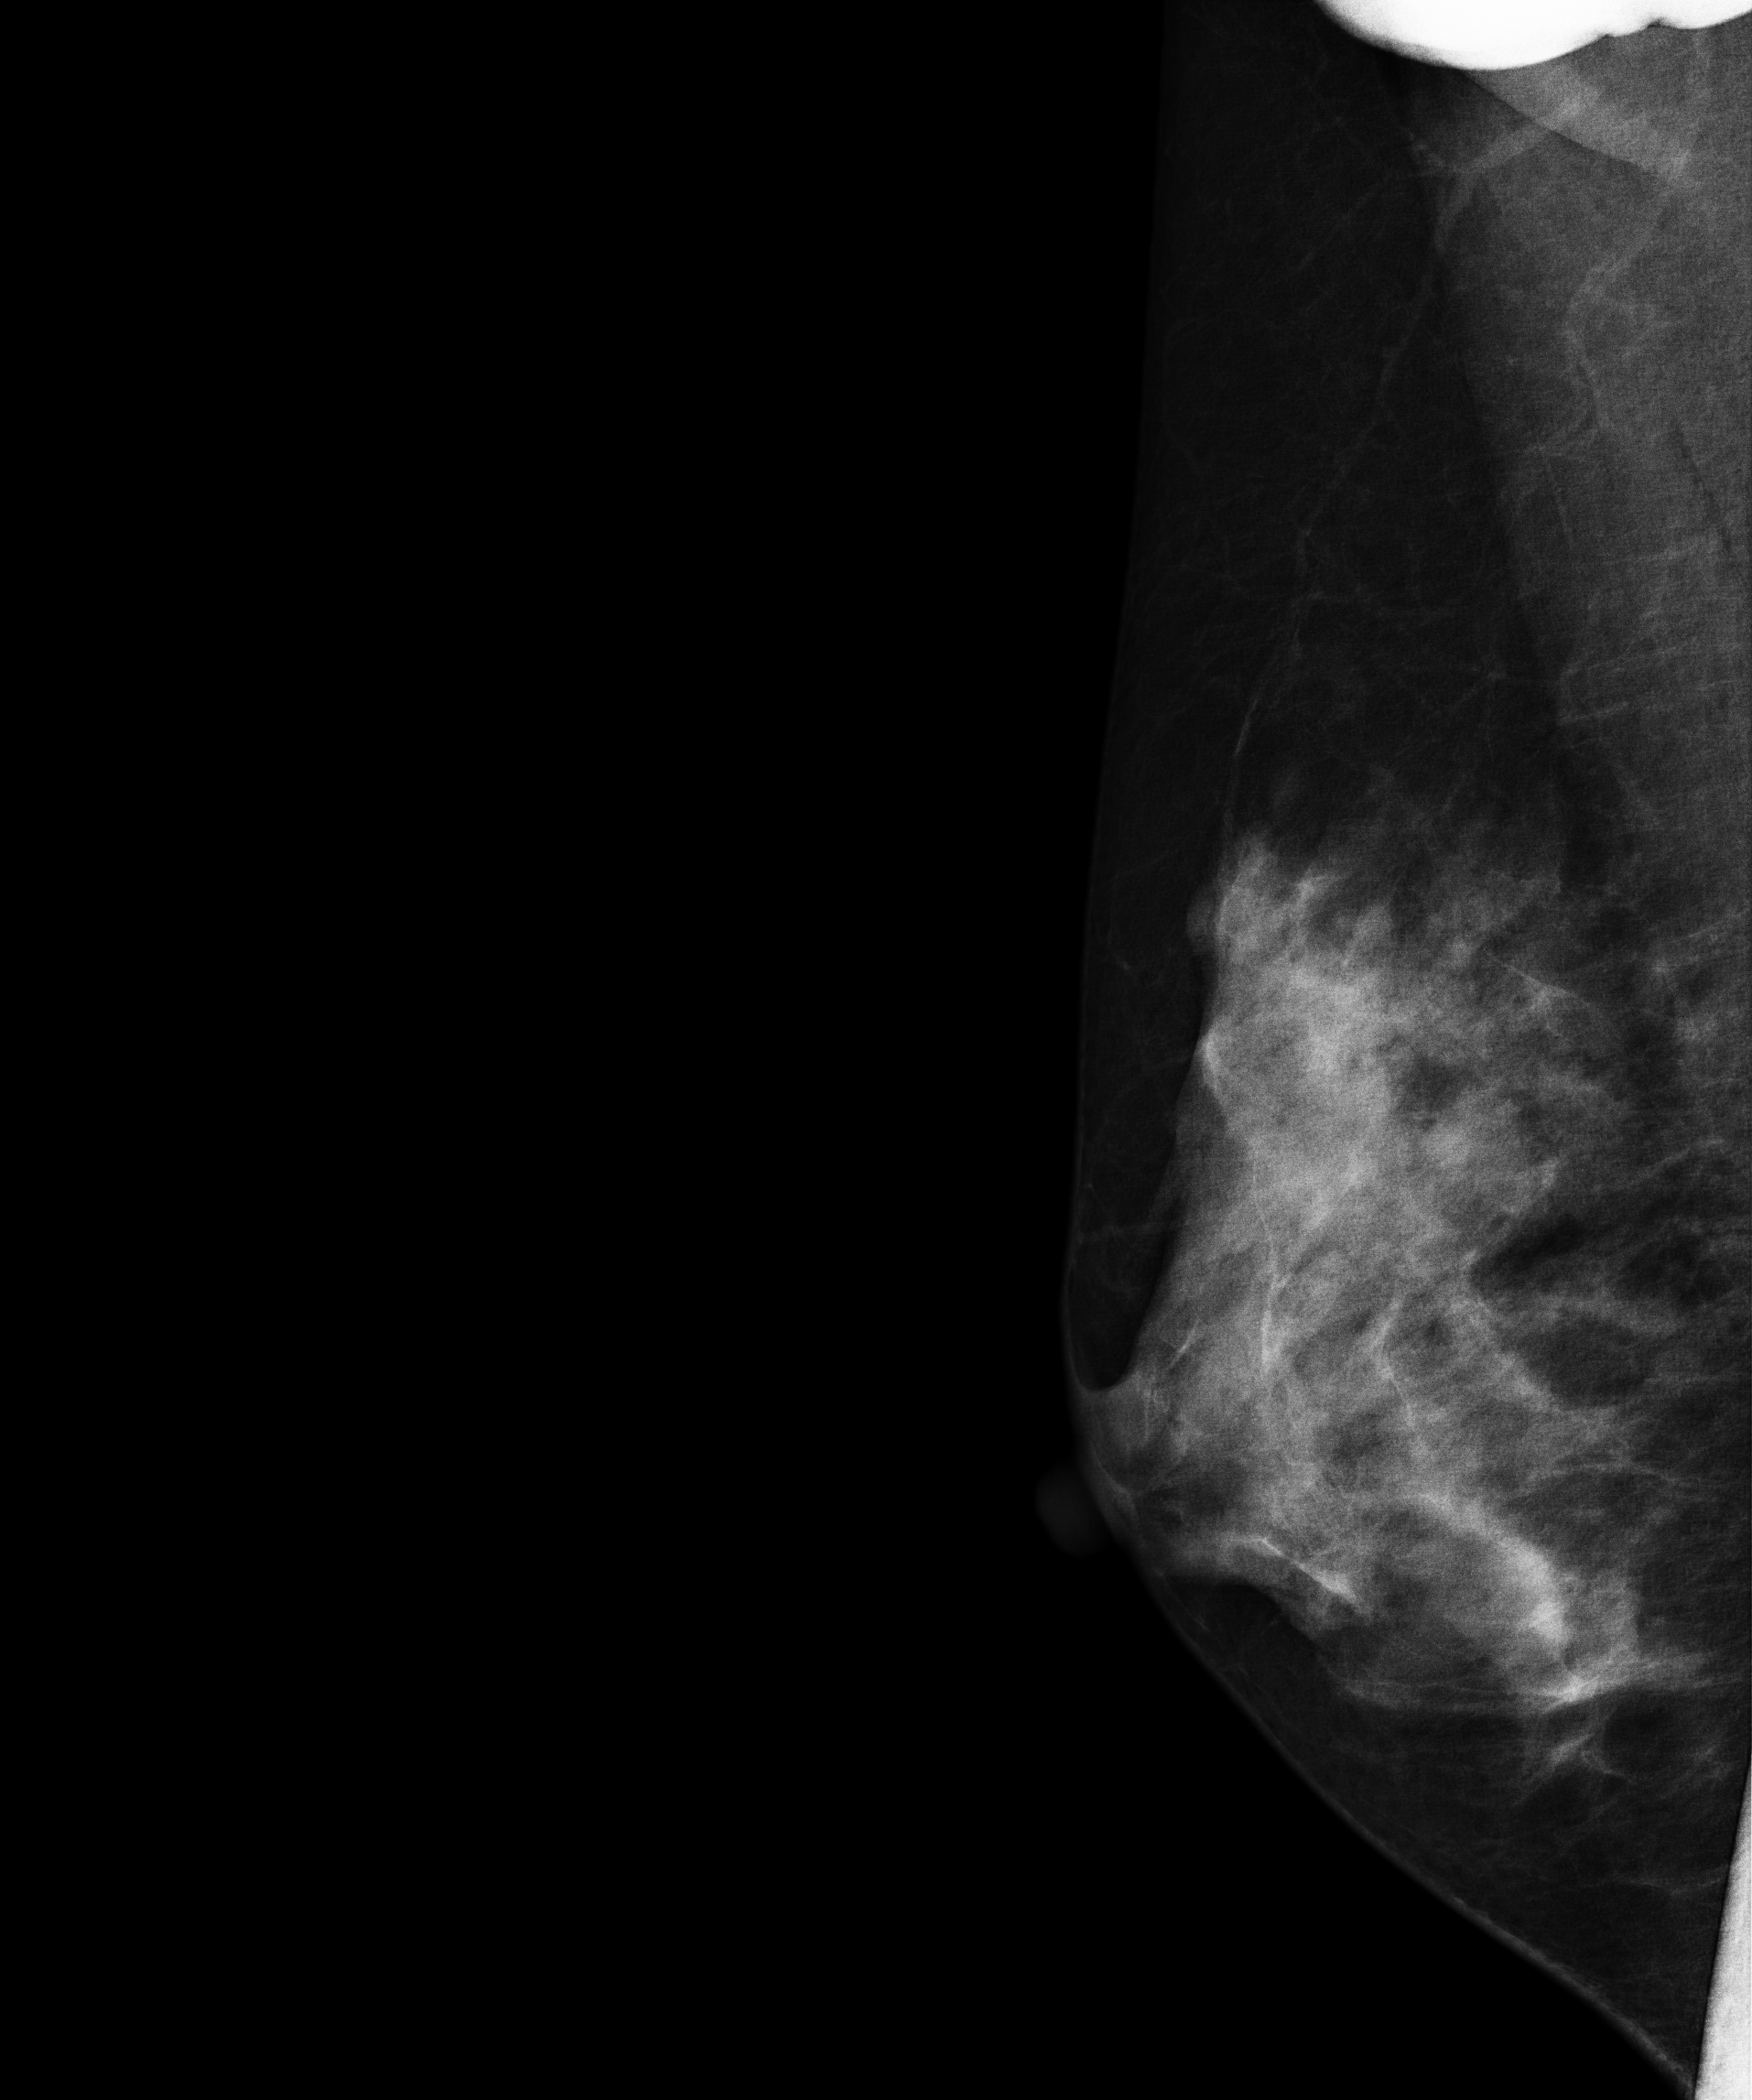
Mammogram, right breast, MLO view. 29 y/o patient.
Contralateral breast — no documented abnormality on this side.